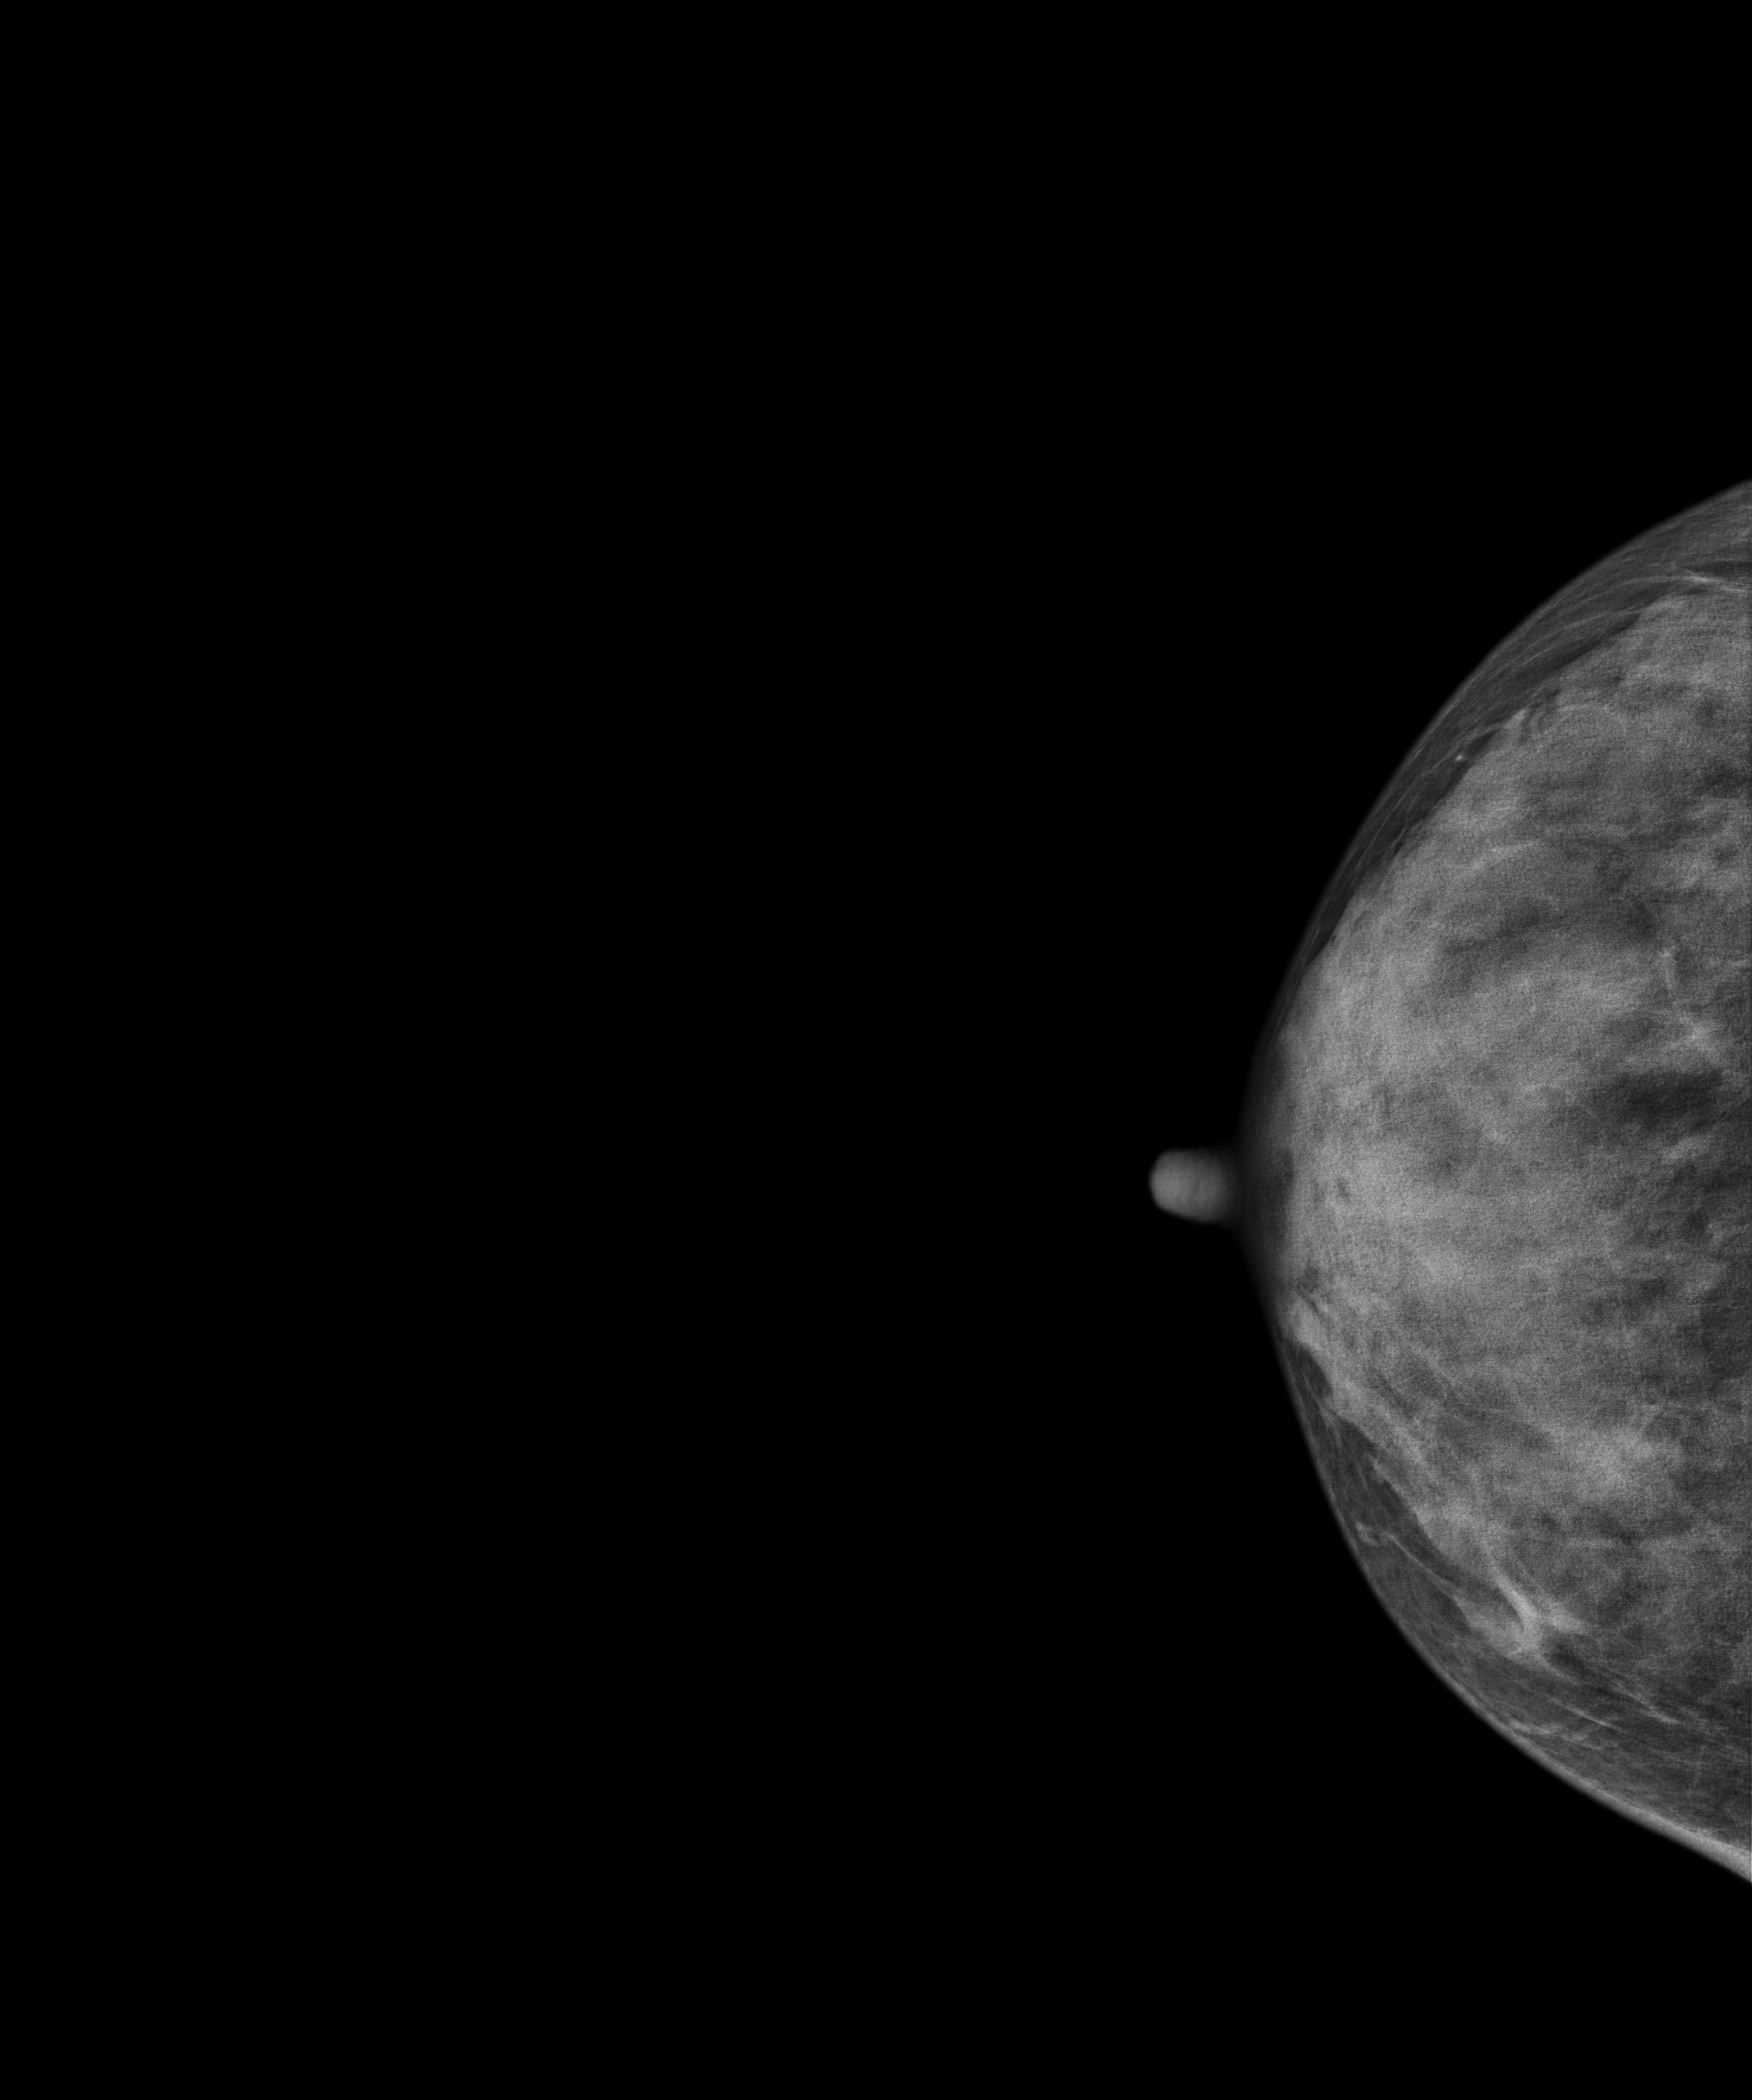
Right-breast mammogram, cranio-caudal. 29 y/o patient.
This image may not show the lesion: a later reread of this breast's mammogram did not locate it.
This breast has a mass, biopsy-proven benign.